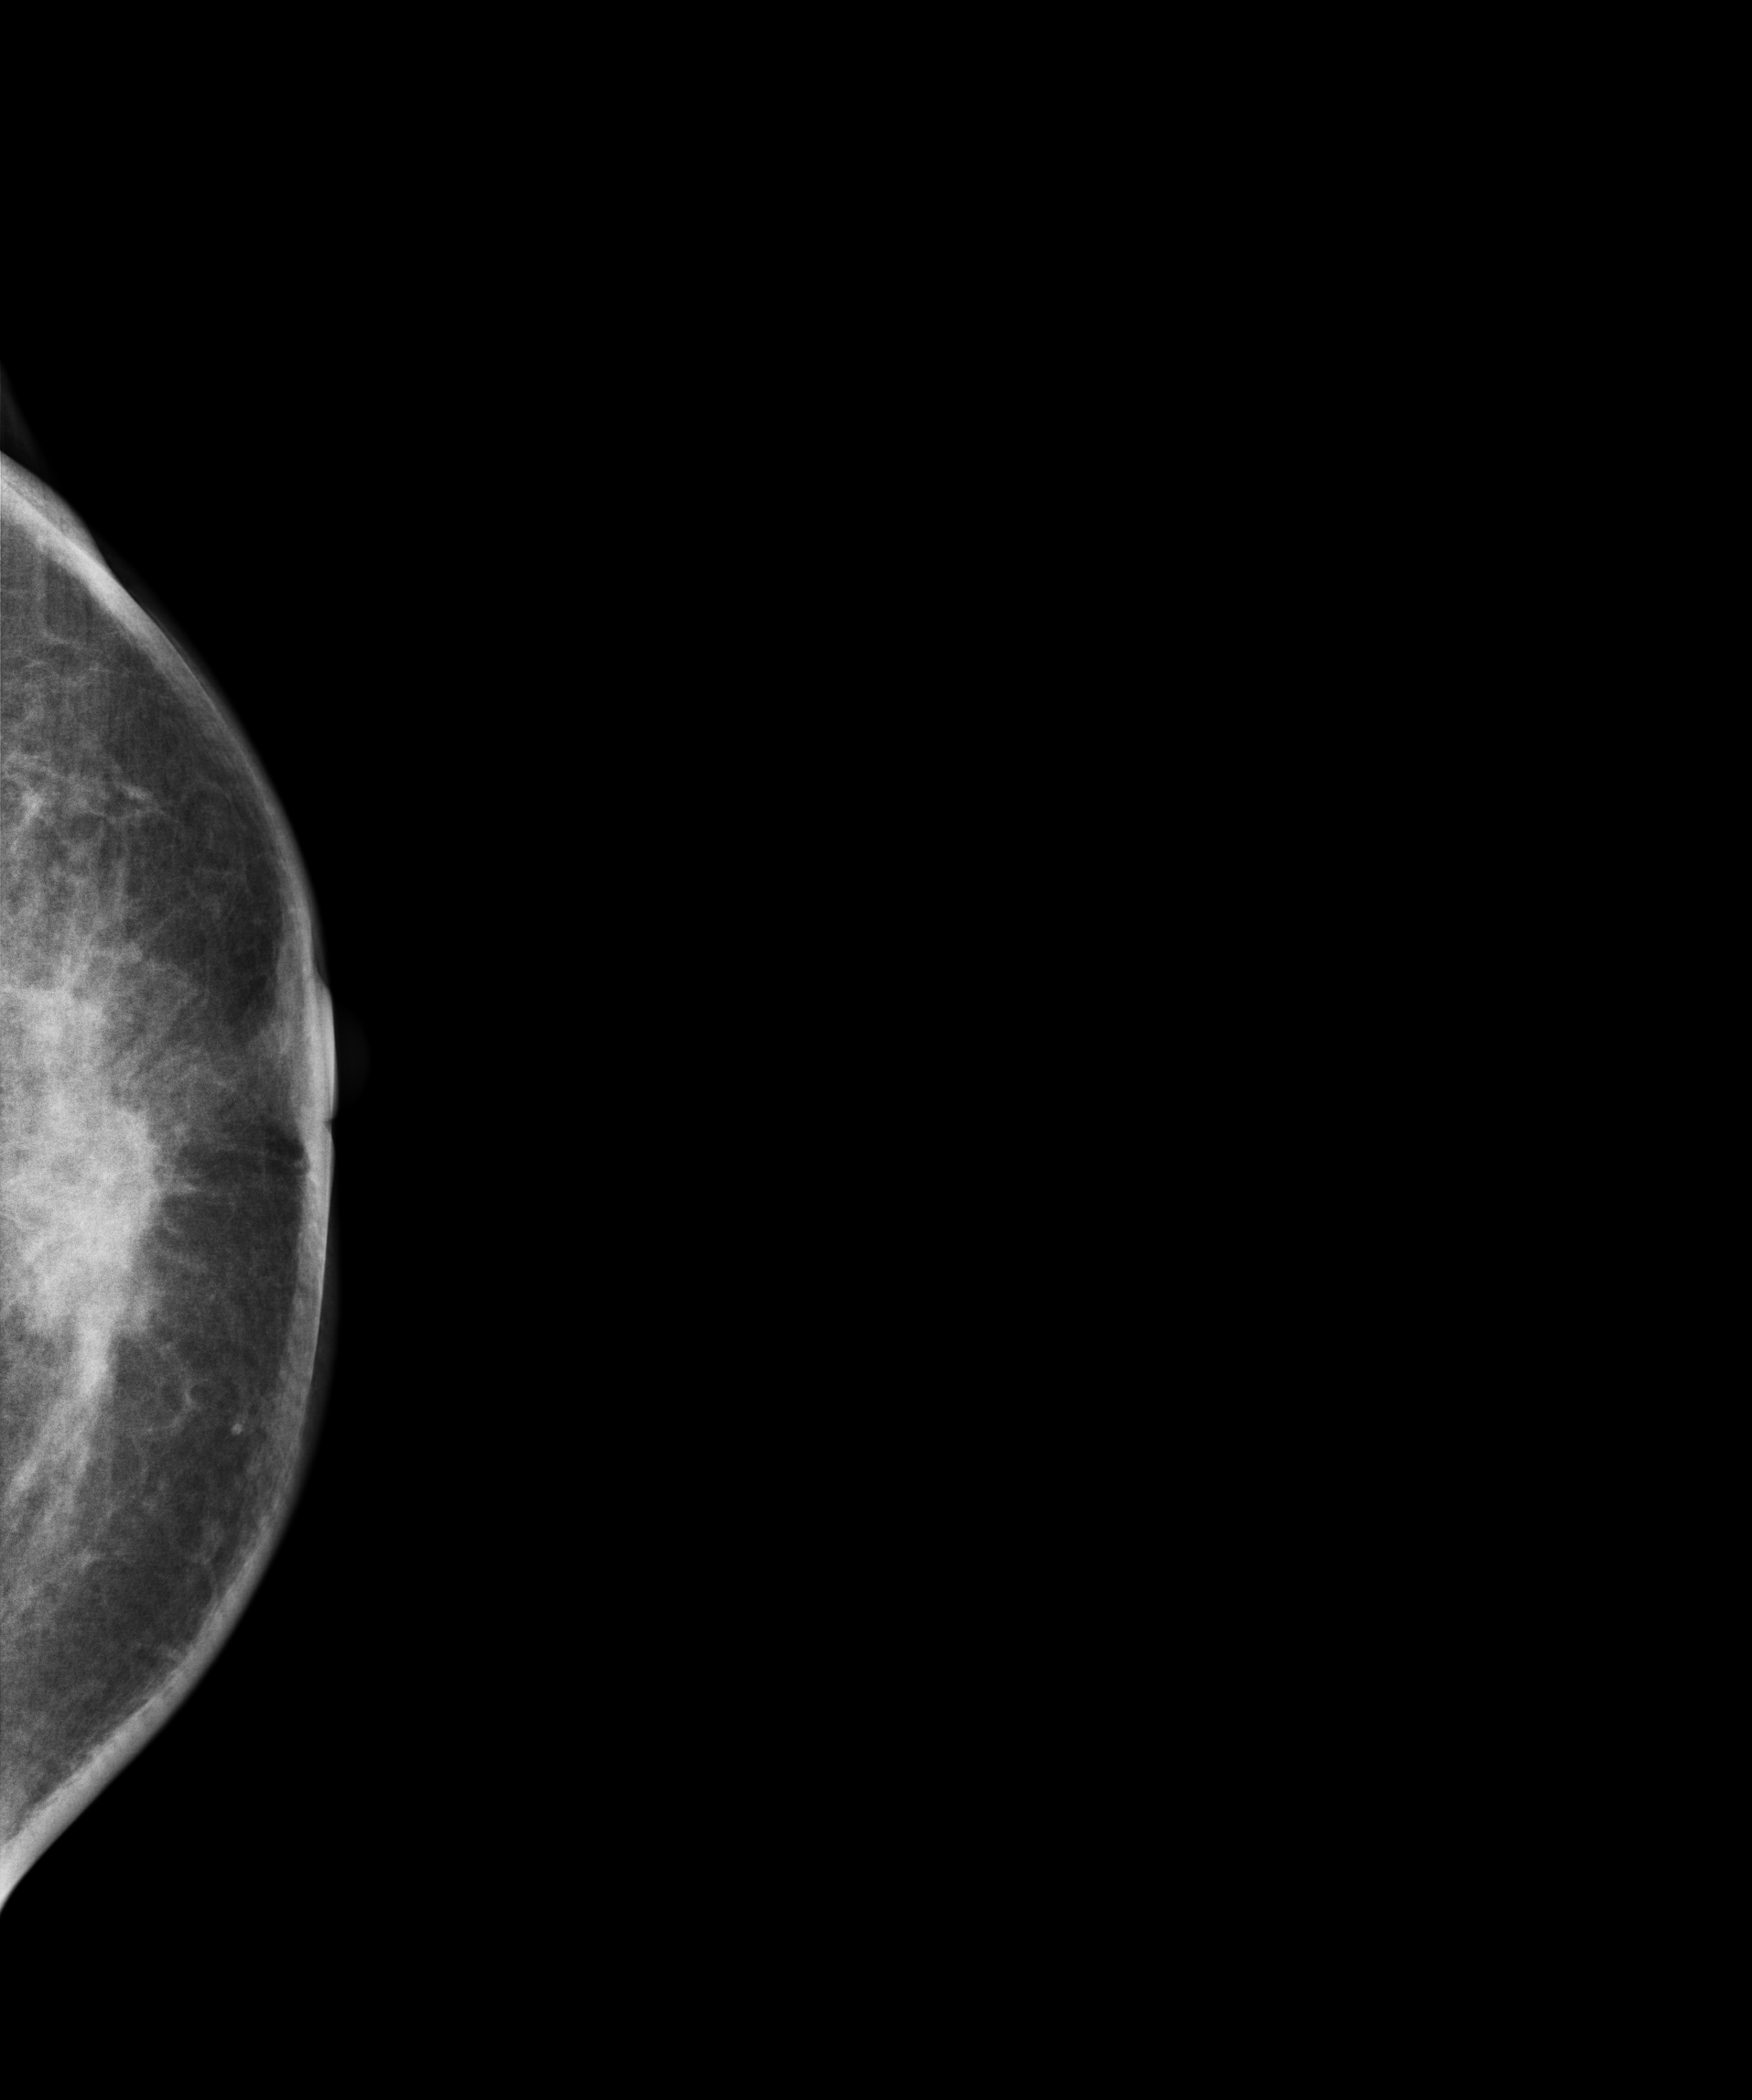
Mammogram — left cranio-caudal. 43-year-old patient.
This breast has a mass, biopsy-proven malignant. Molecular subtype: luminal A.